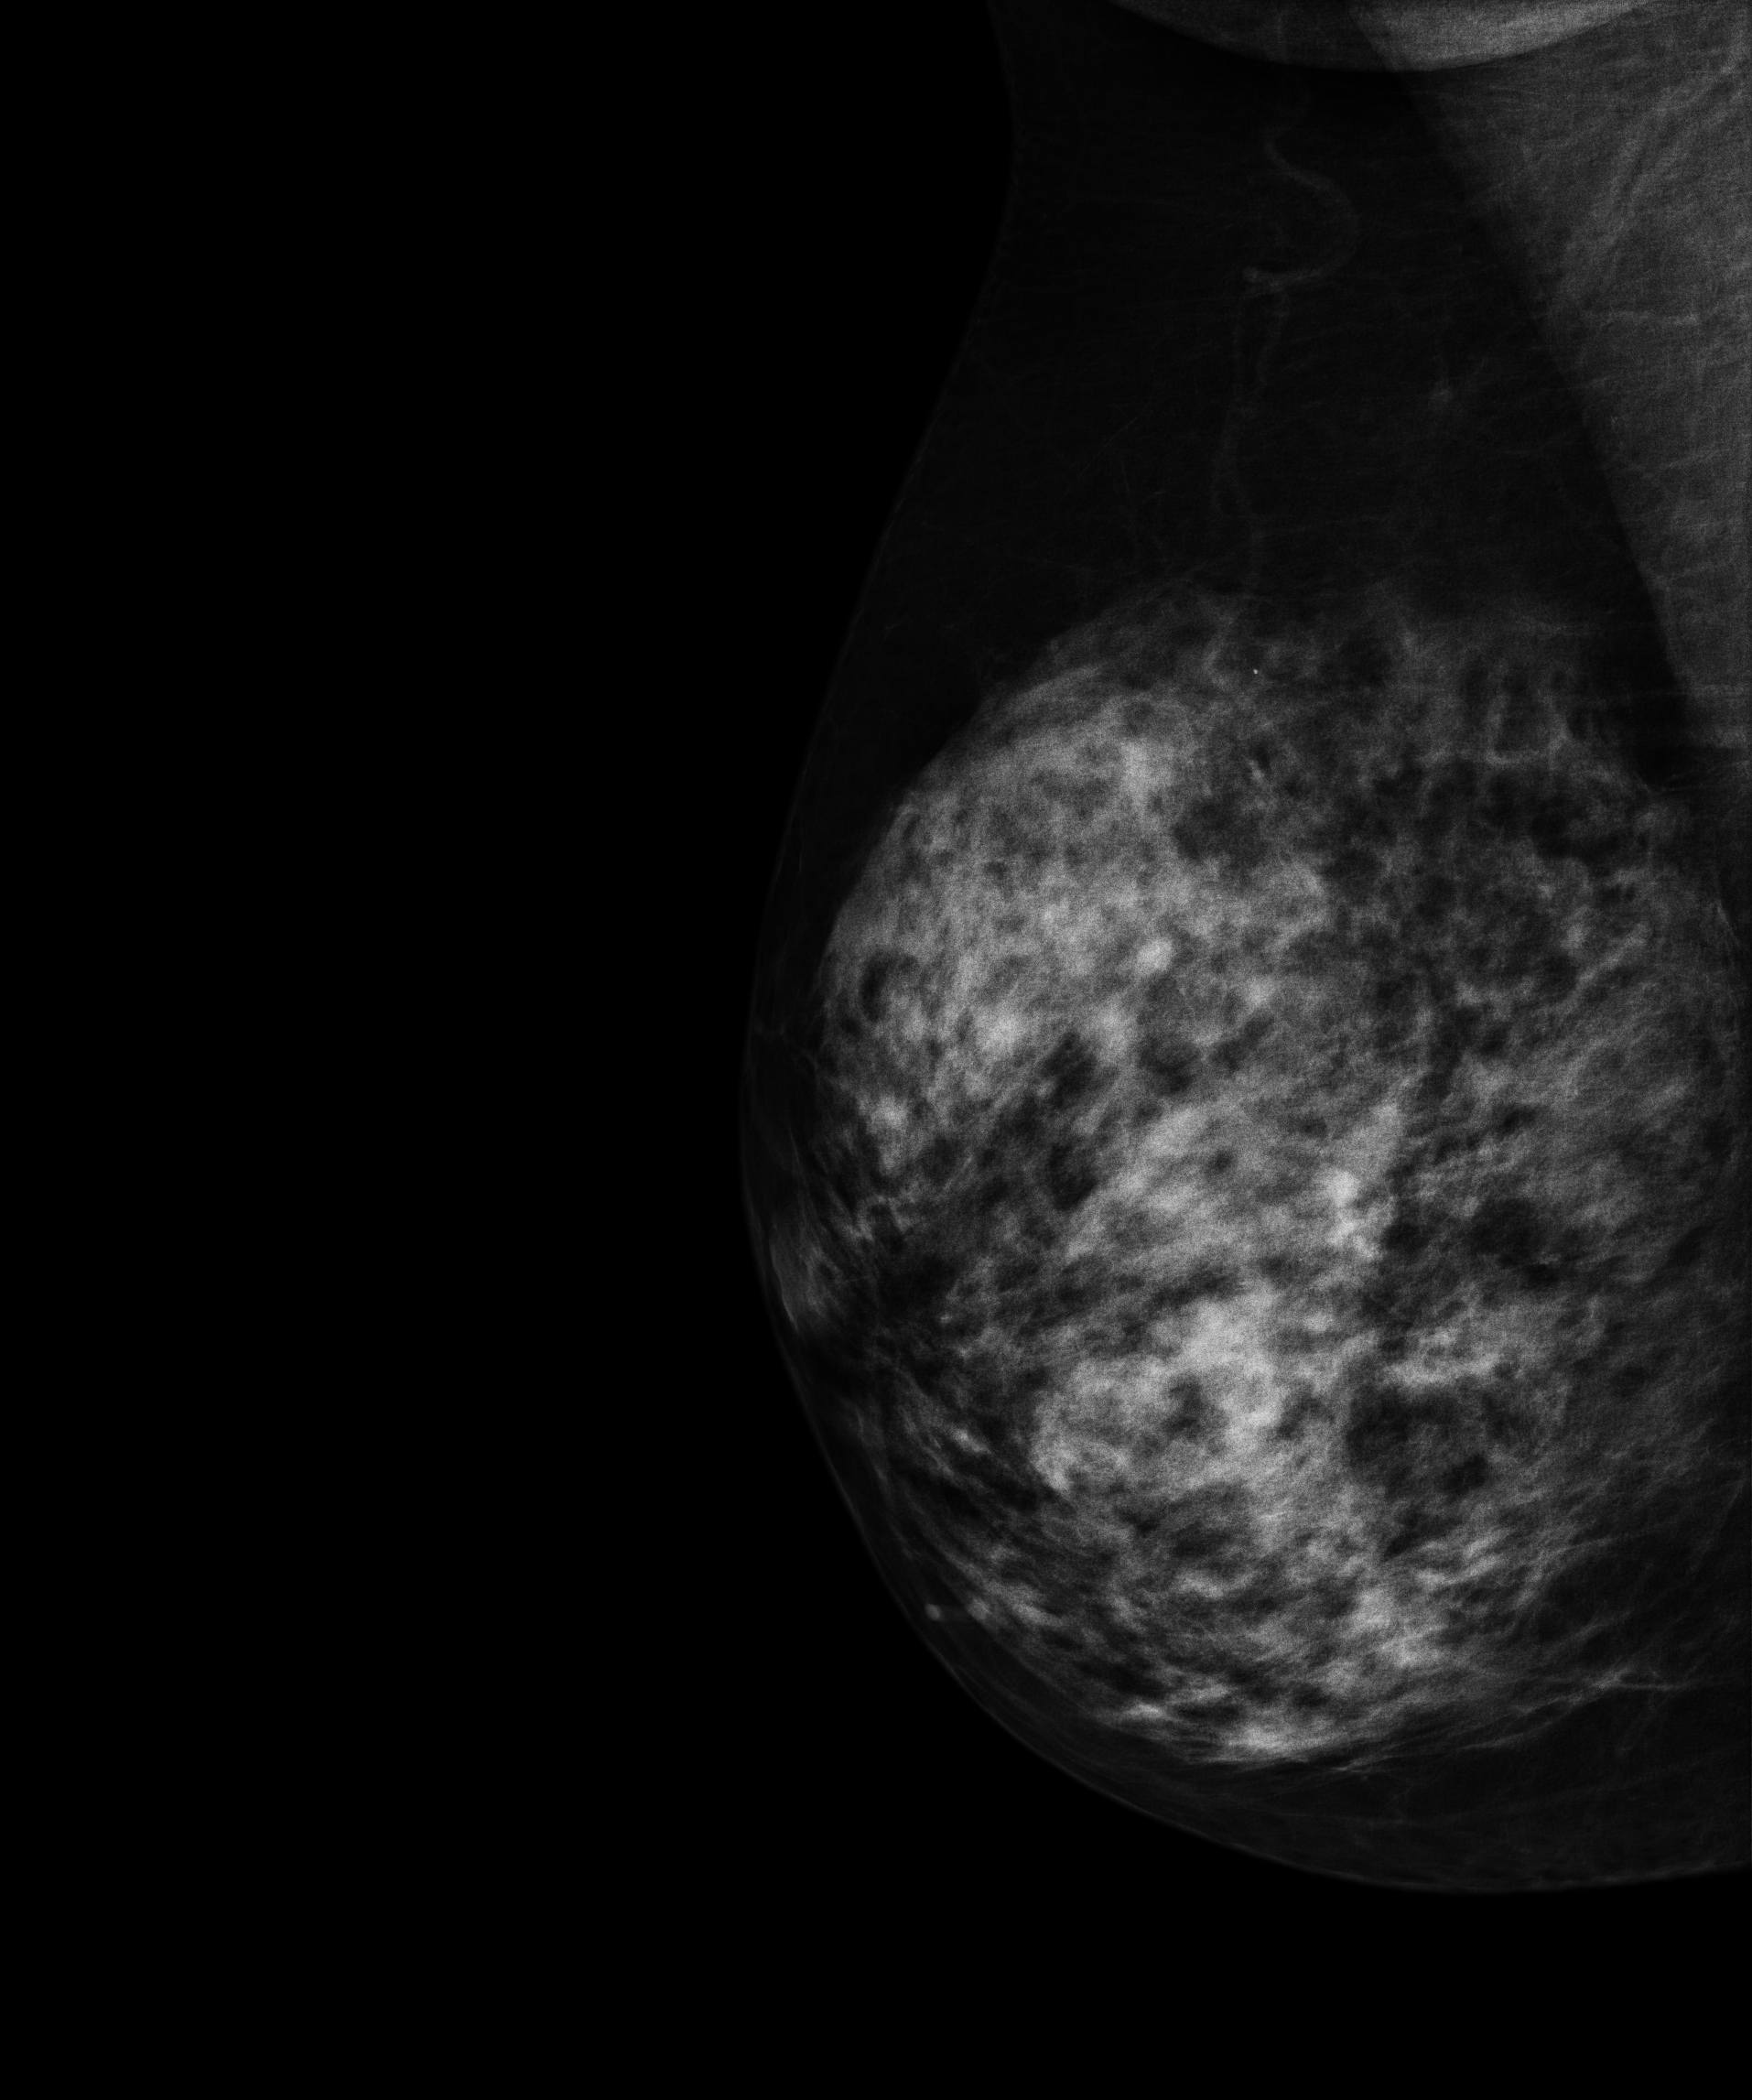
Mammogram — right MLO. Patient age 56.
Contralateral breast — no documented abnormality on this side.